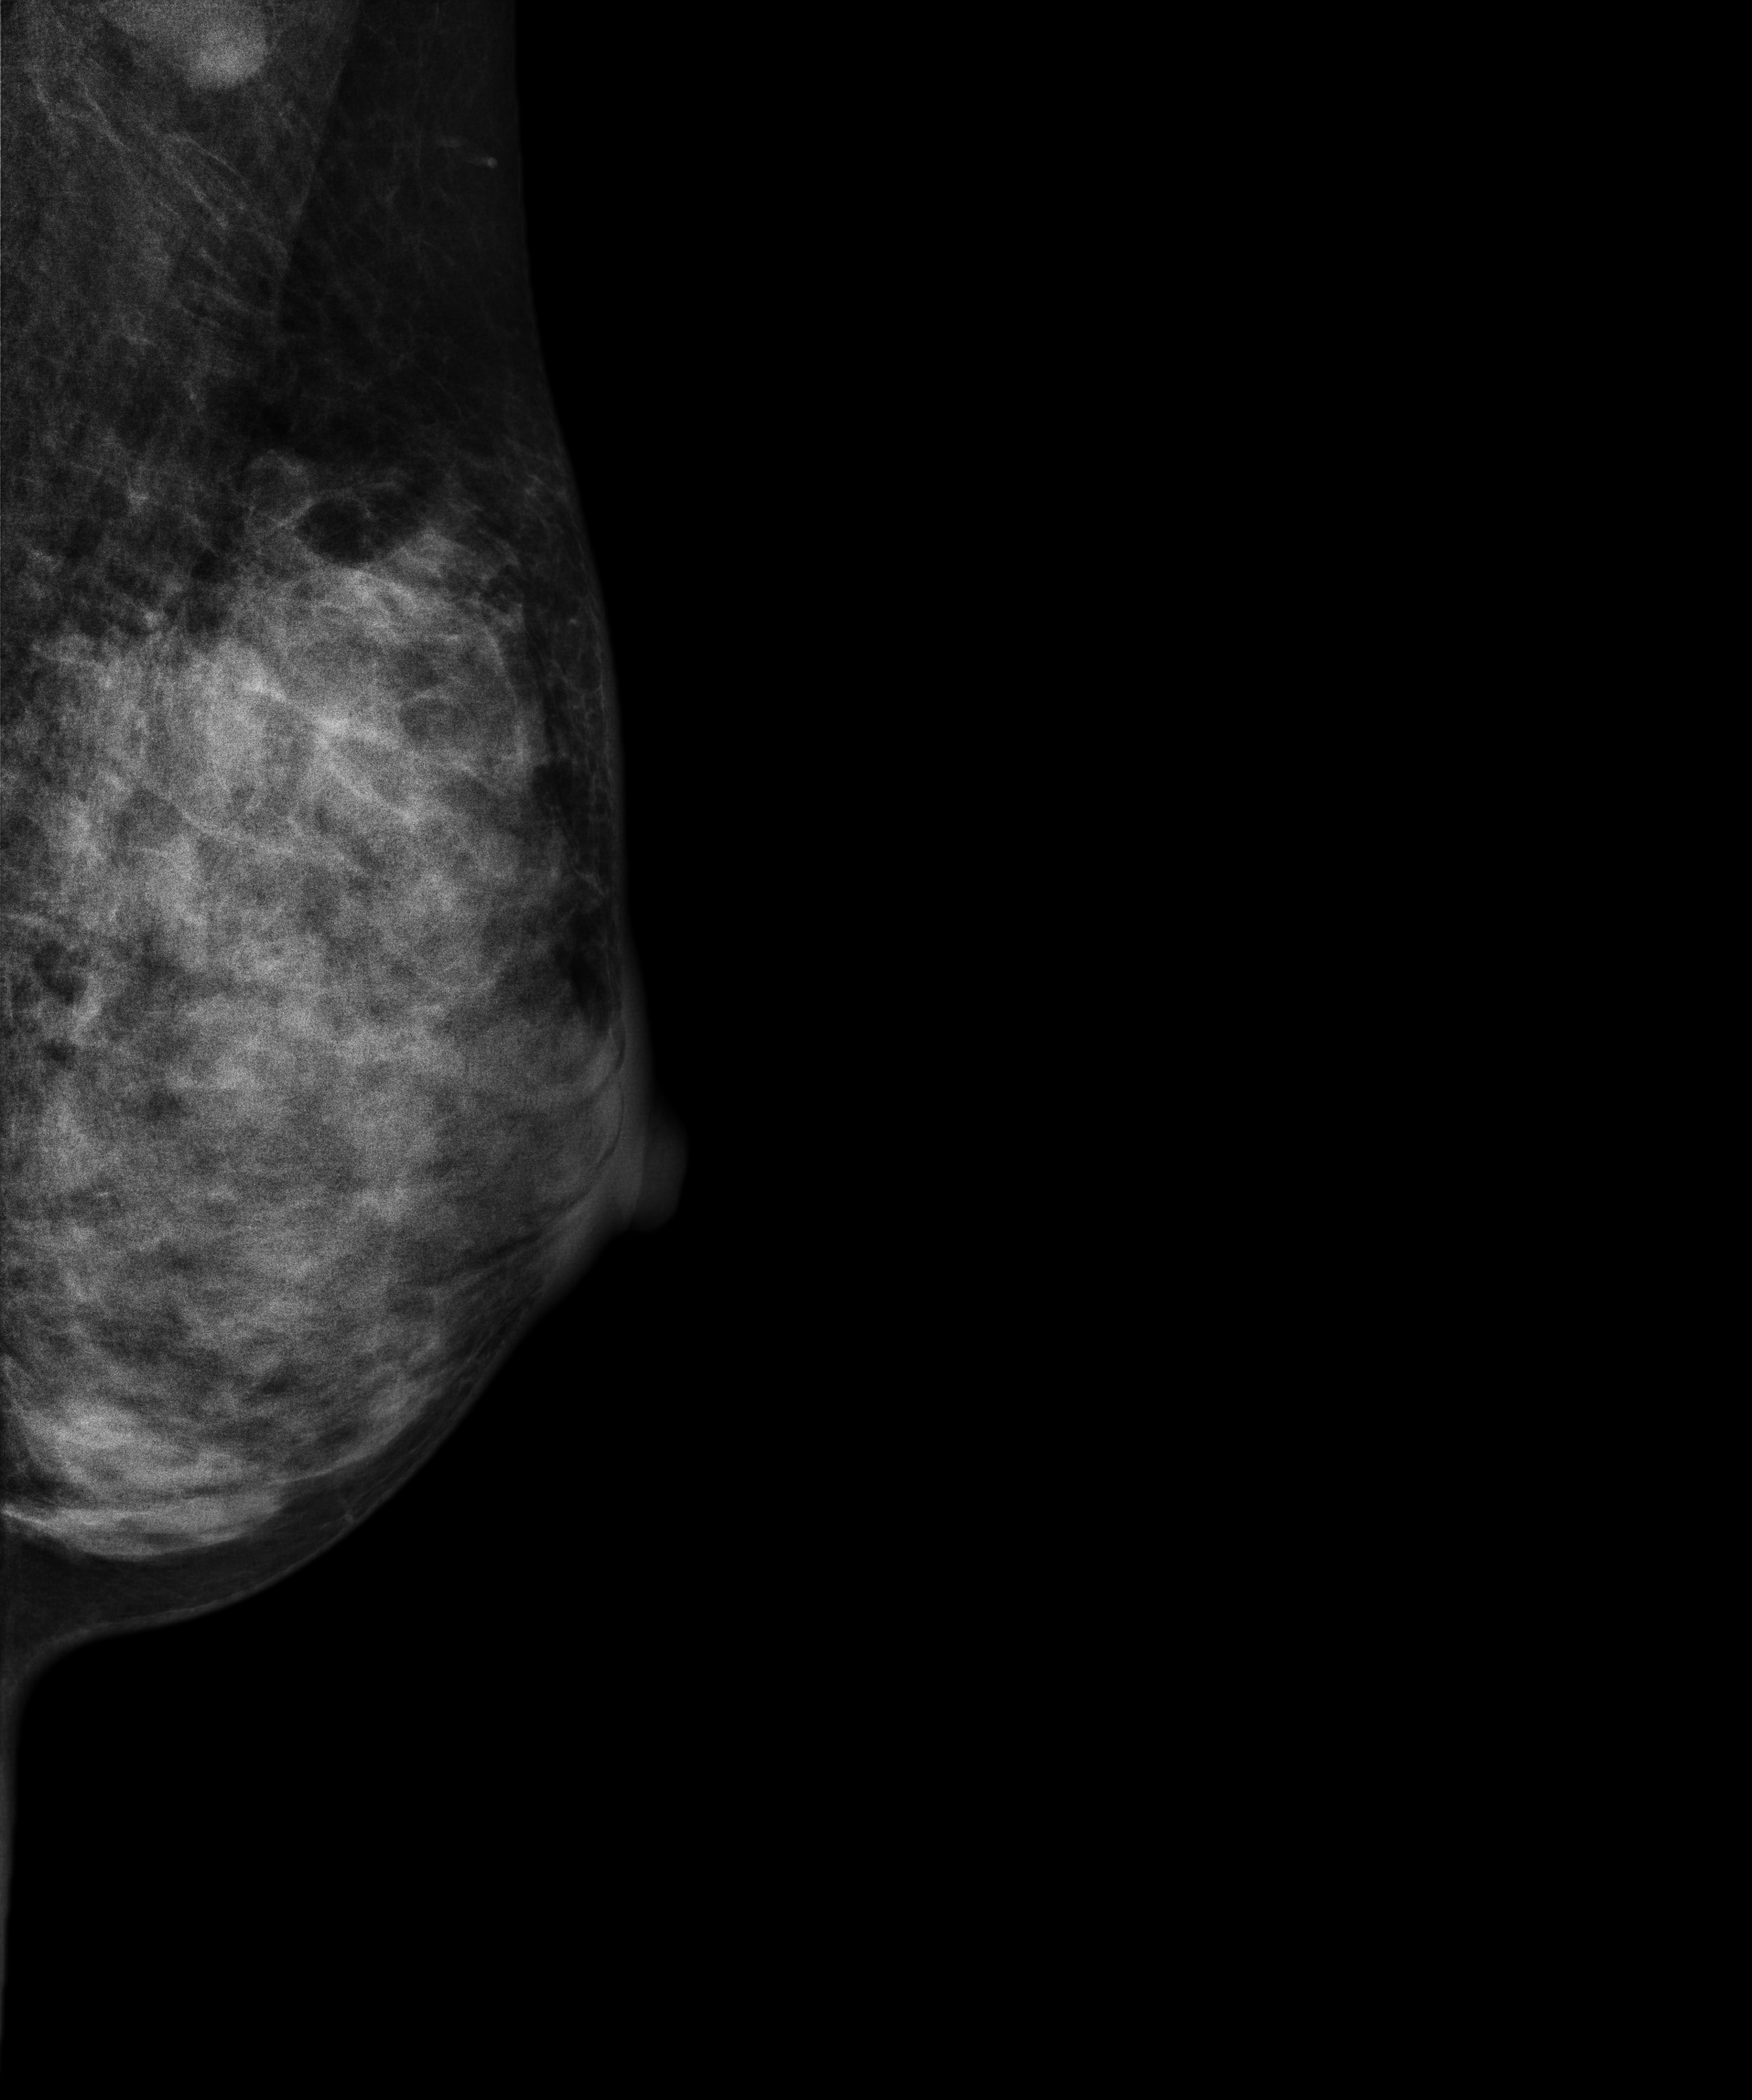
Mammogram — left medio-lateral oblique. 51 y/o patient.
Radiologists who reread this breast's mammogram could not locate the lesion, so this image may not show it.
This breast has a mass, pathology-confirmed malignant. Molecular subtype: HER2-enriched.